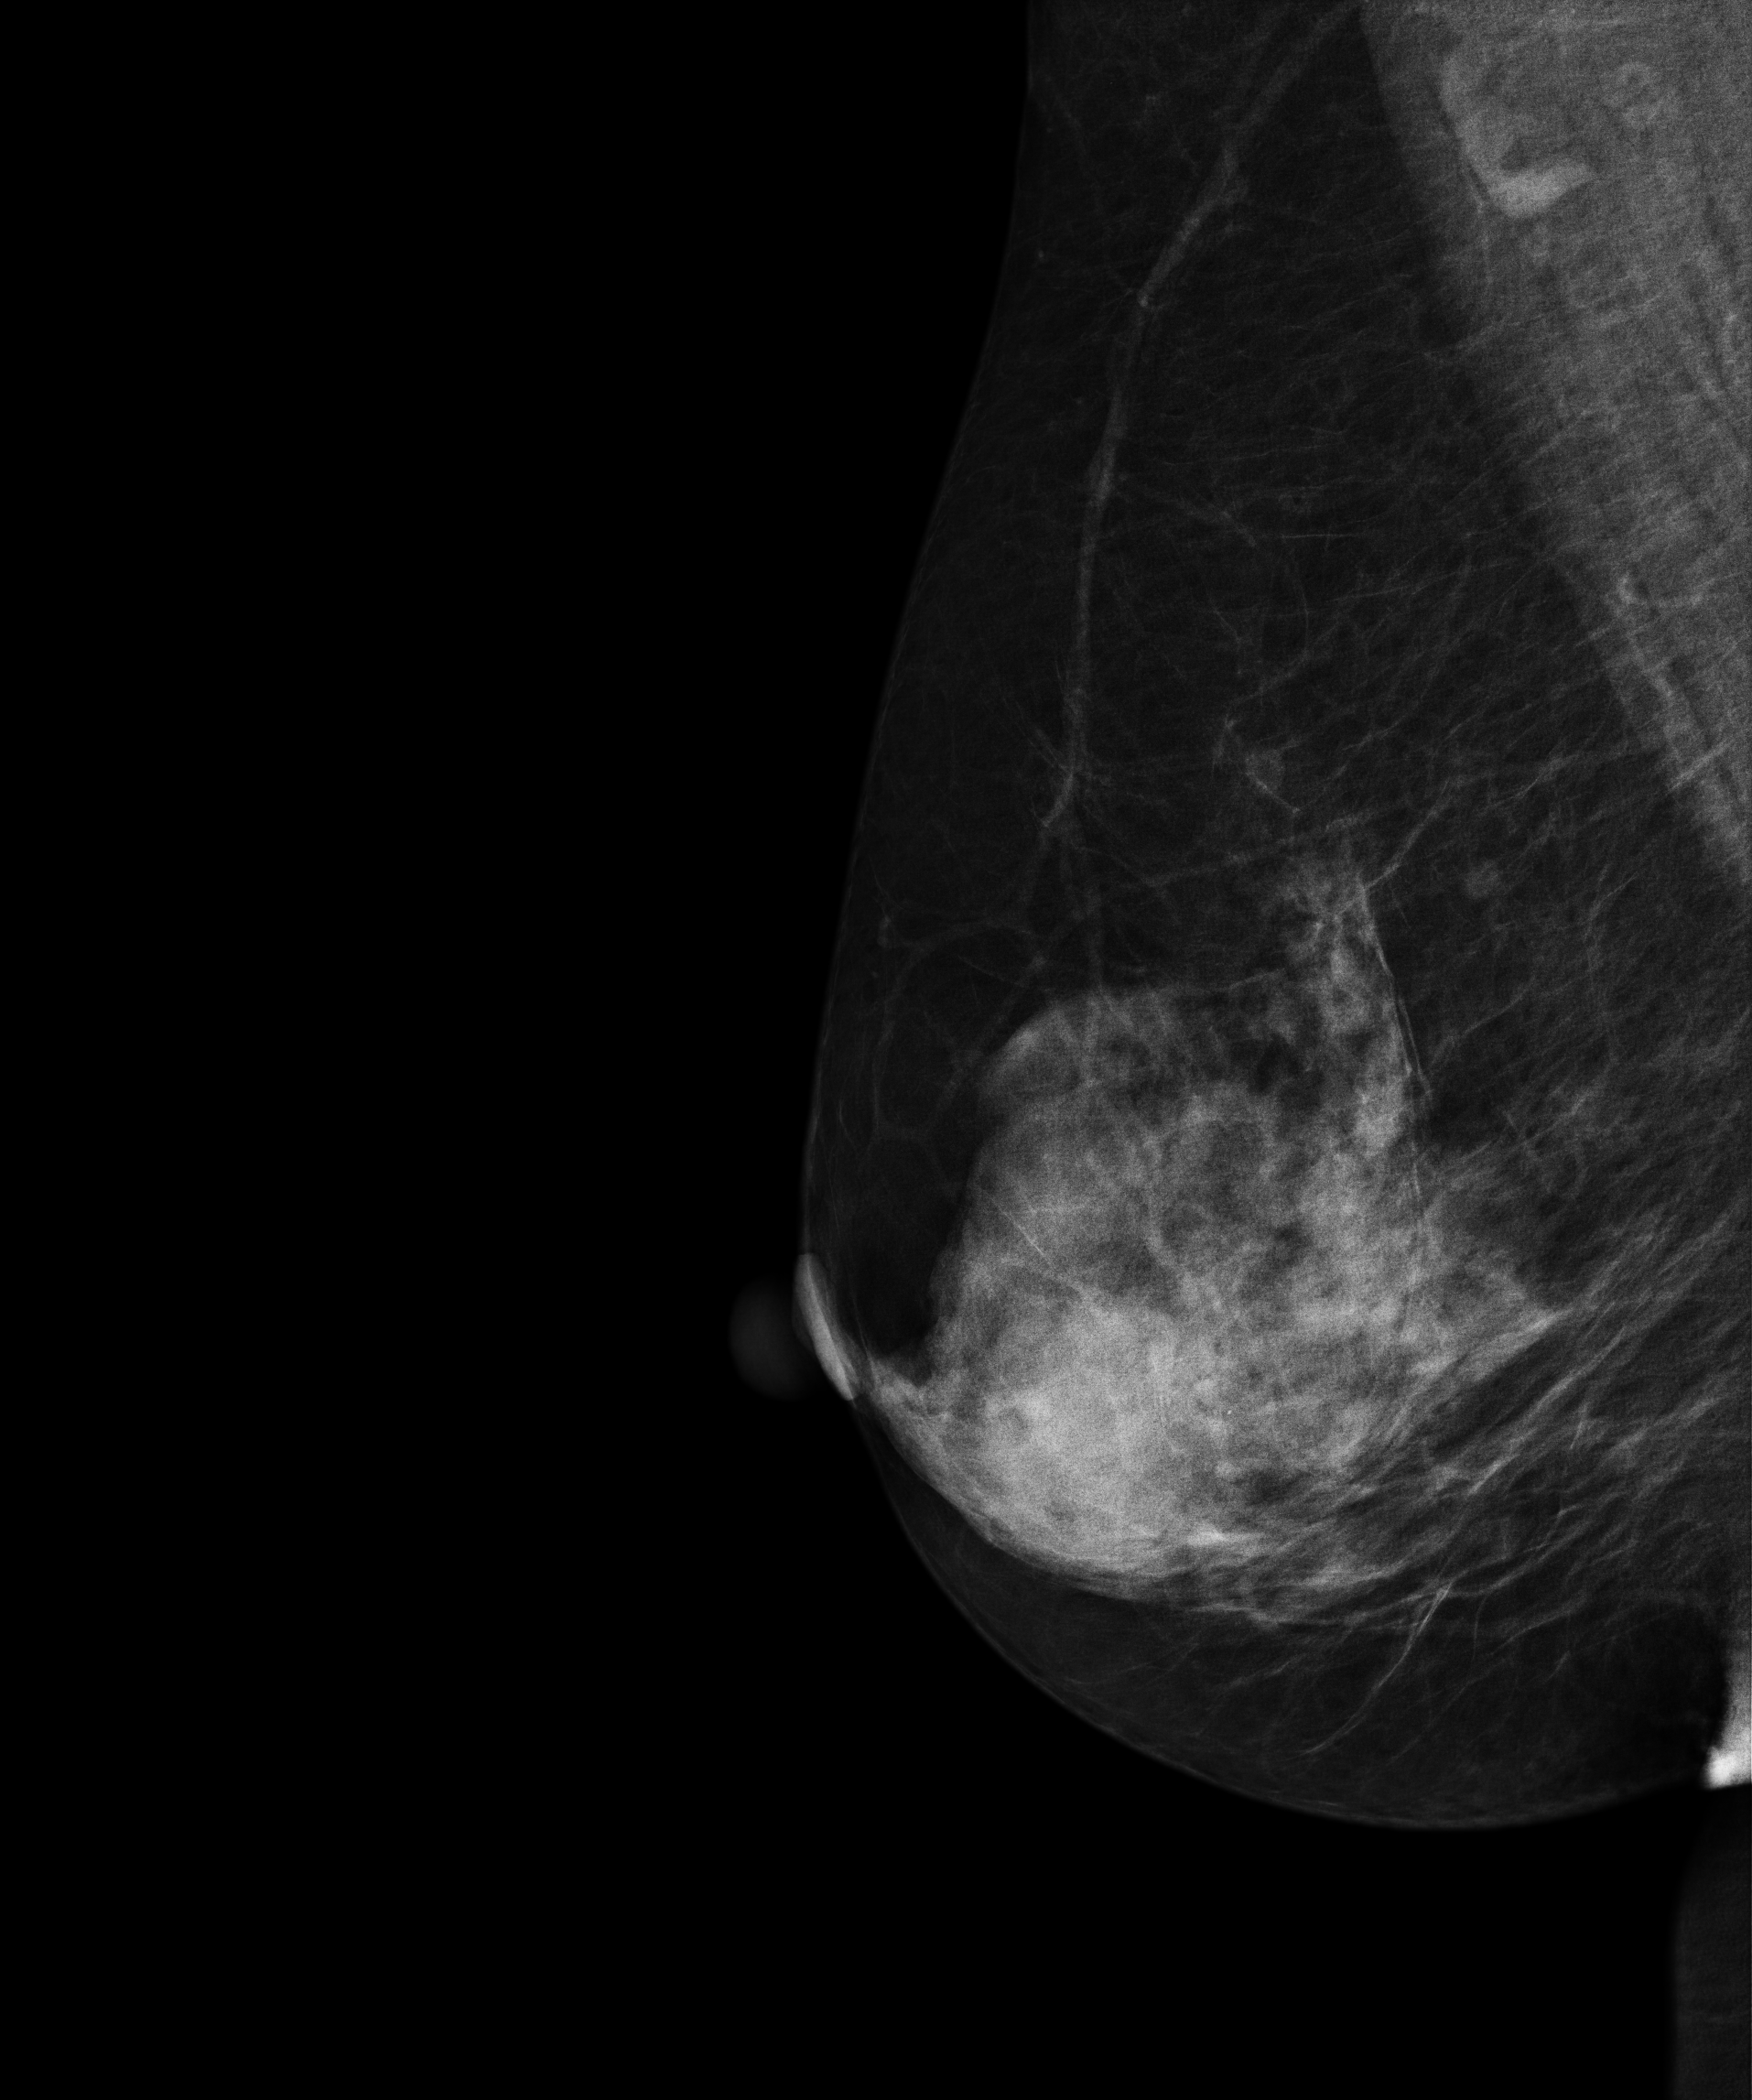
Mammogram, right breast, MLO view. Patient age 67.
Contralateral breast — no documented abnormality on this side.